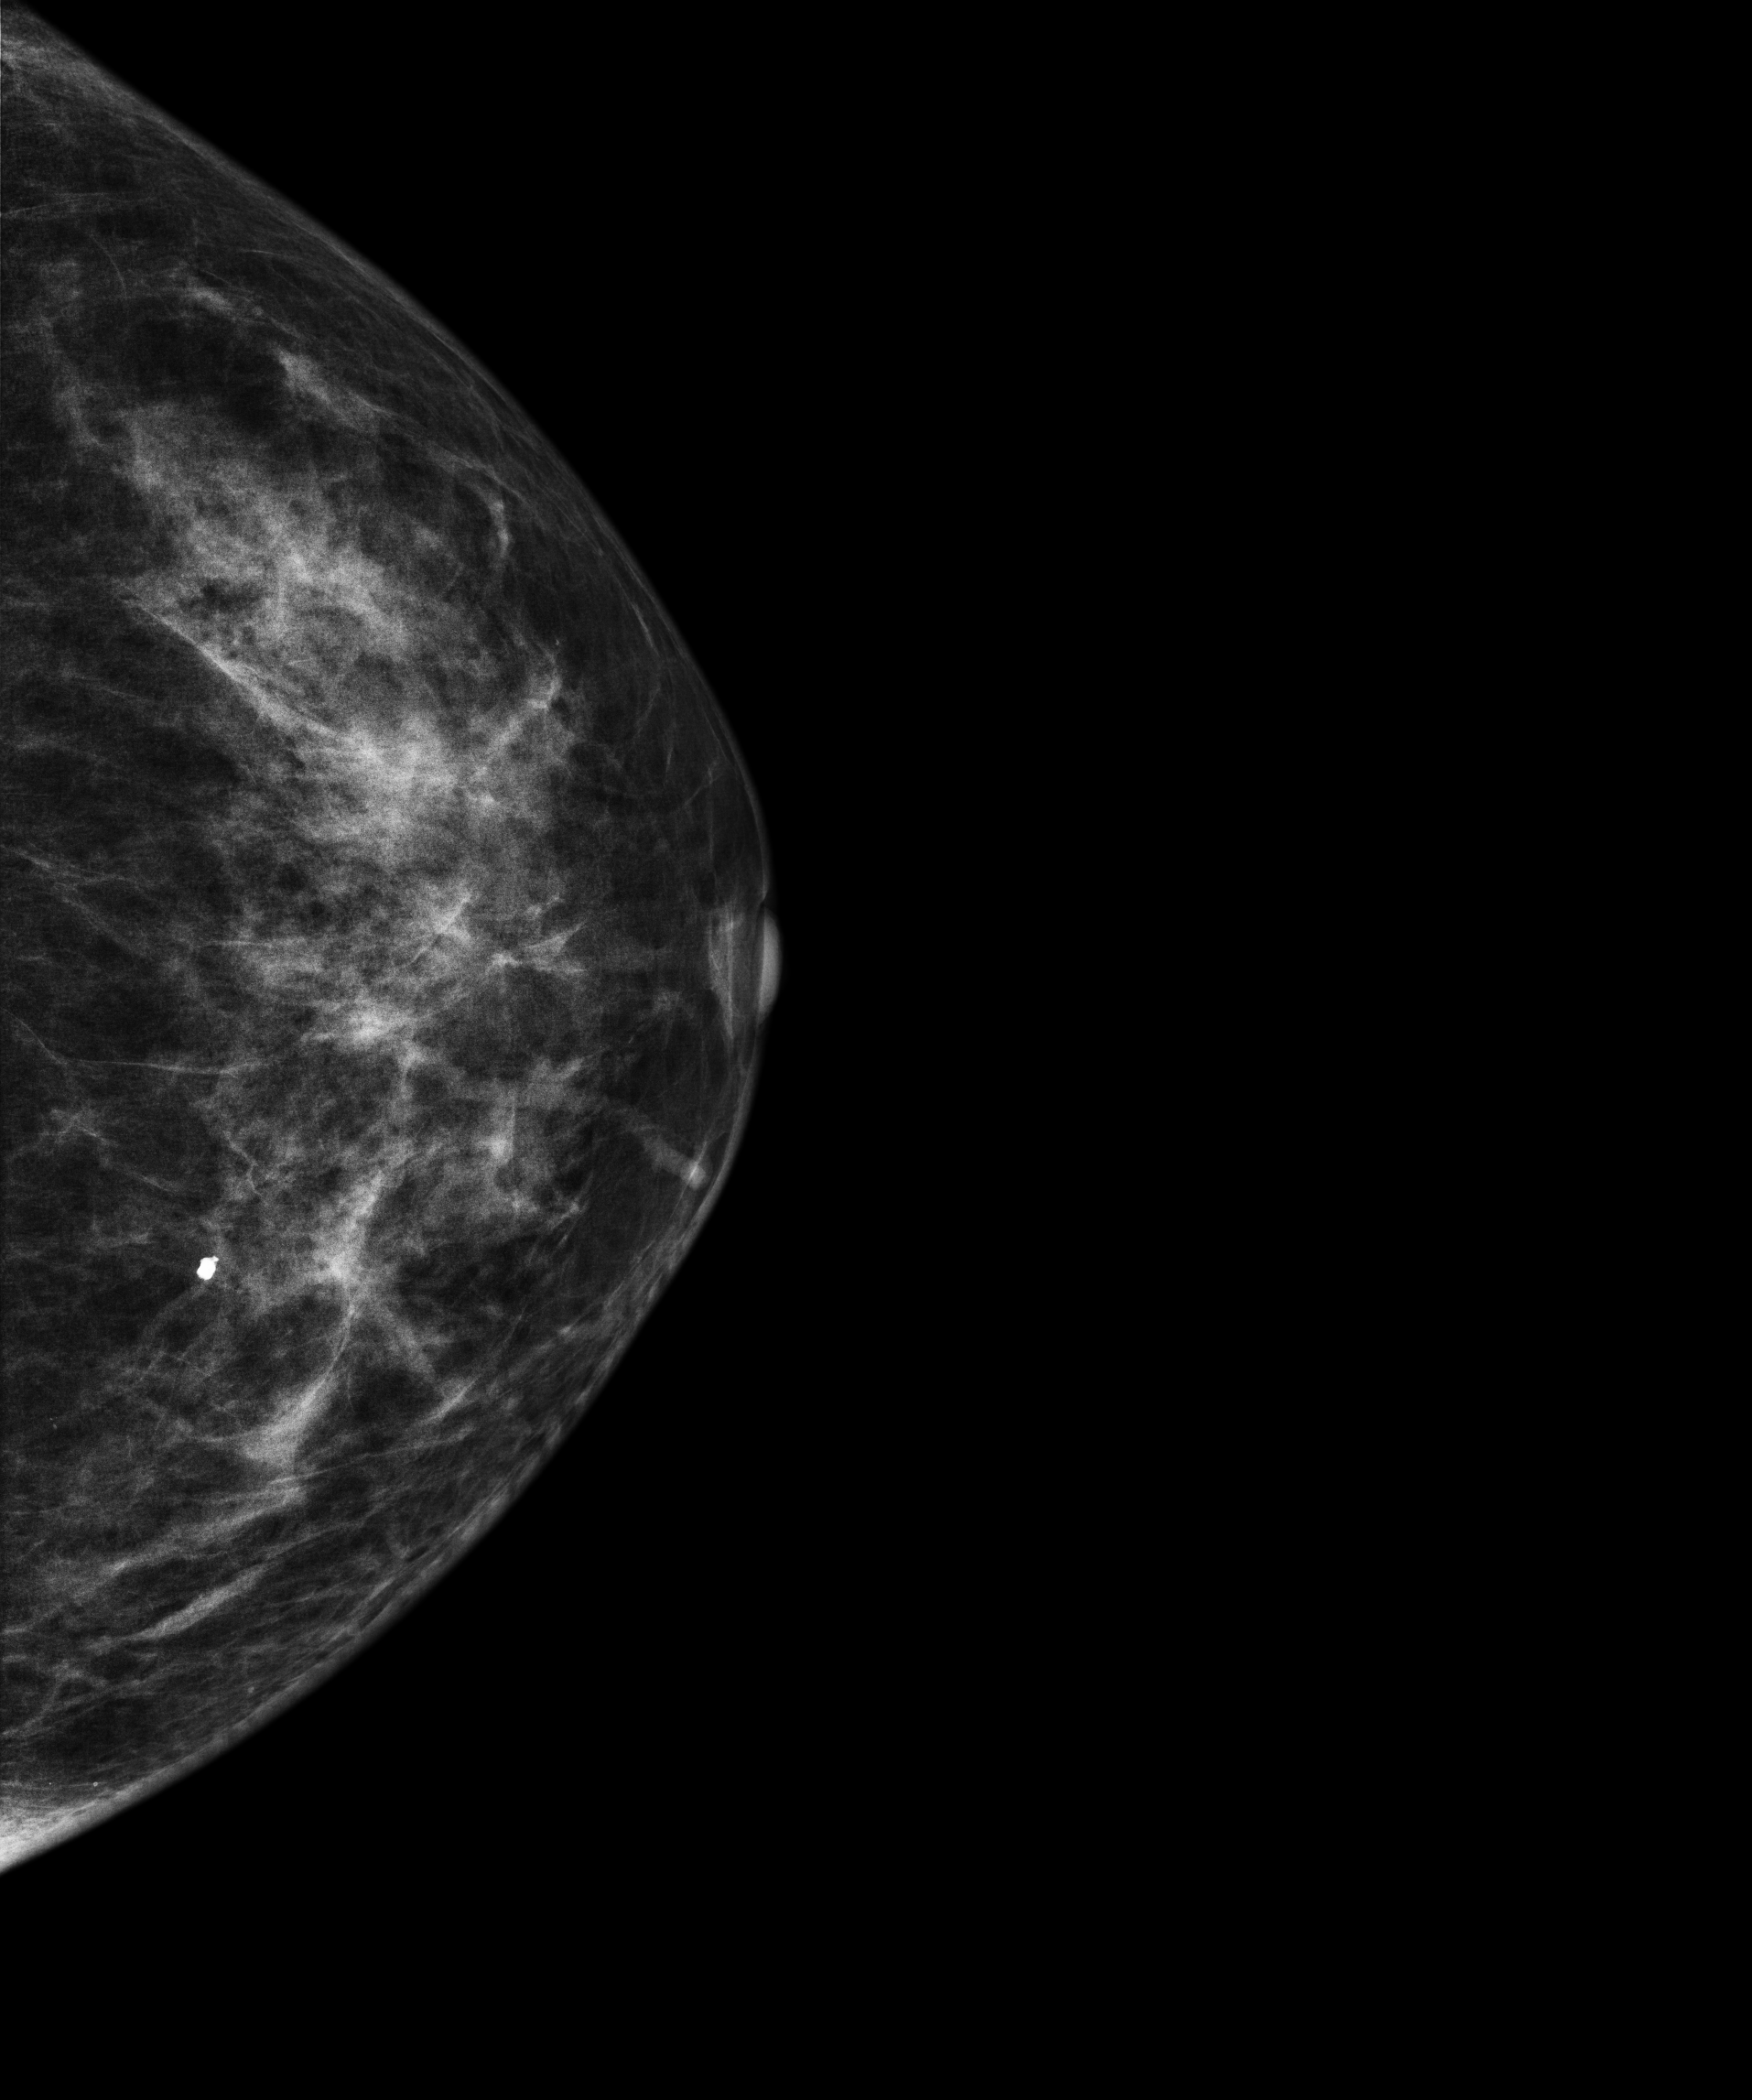
Mammogram — left CC. 56-year-old patient.
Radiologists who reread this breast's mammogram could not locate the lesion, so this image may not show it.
This breast has a mass, biopsy-proven benign.